Digital mammography. Left breast, CC projection. 57-year-old patient.
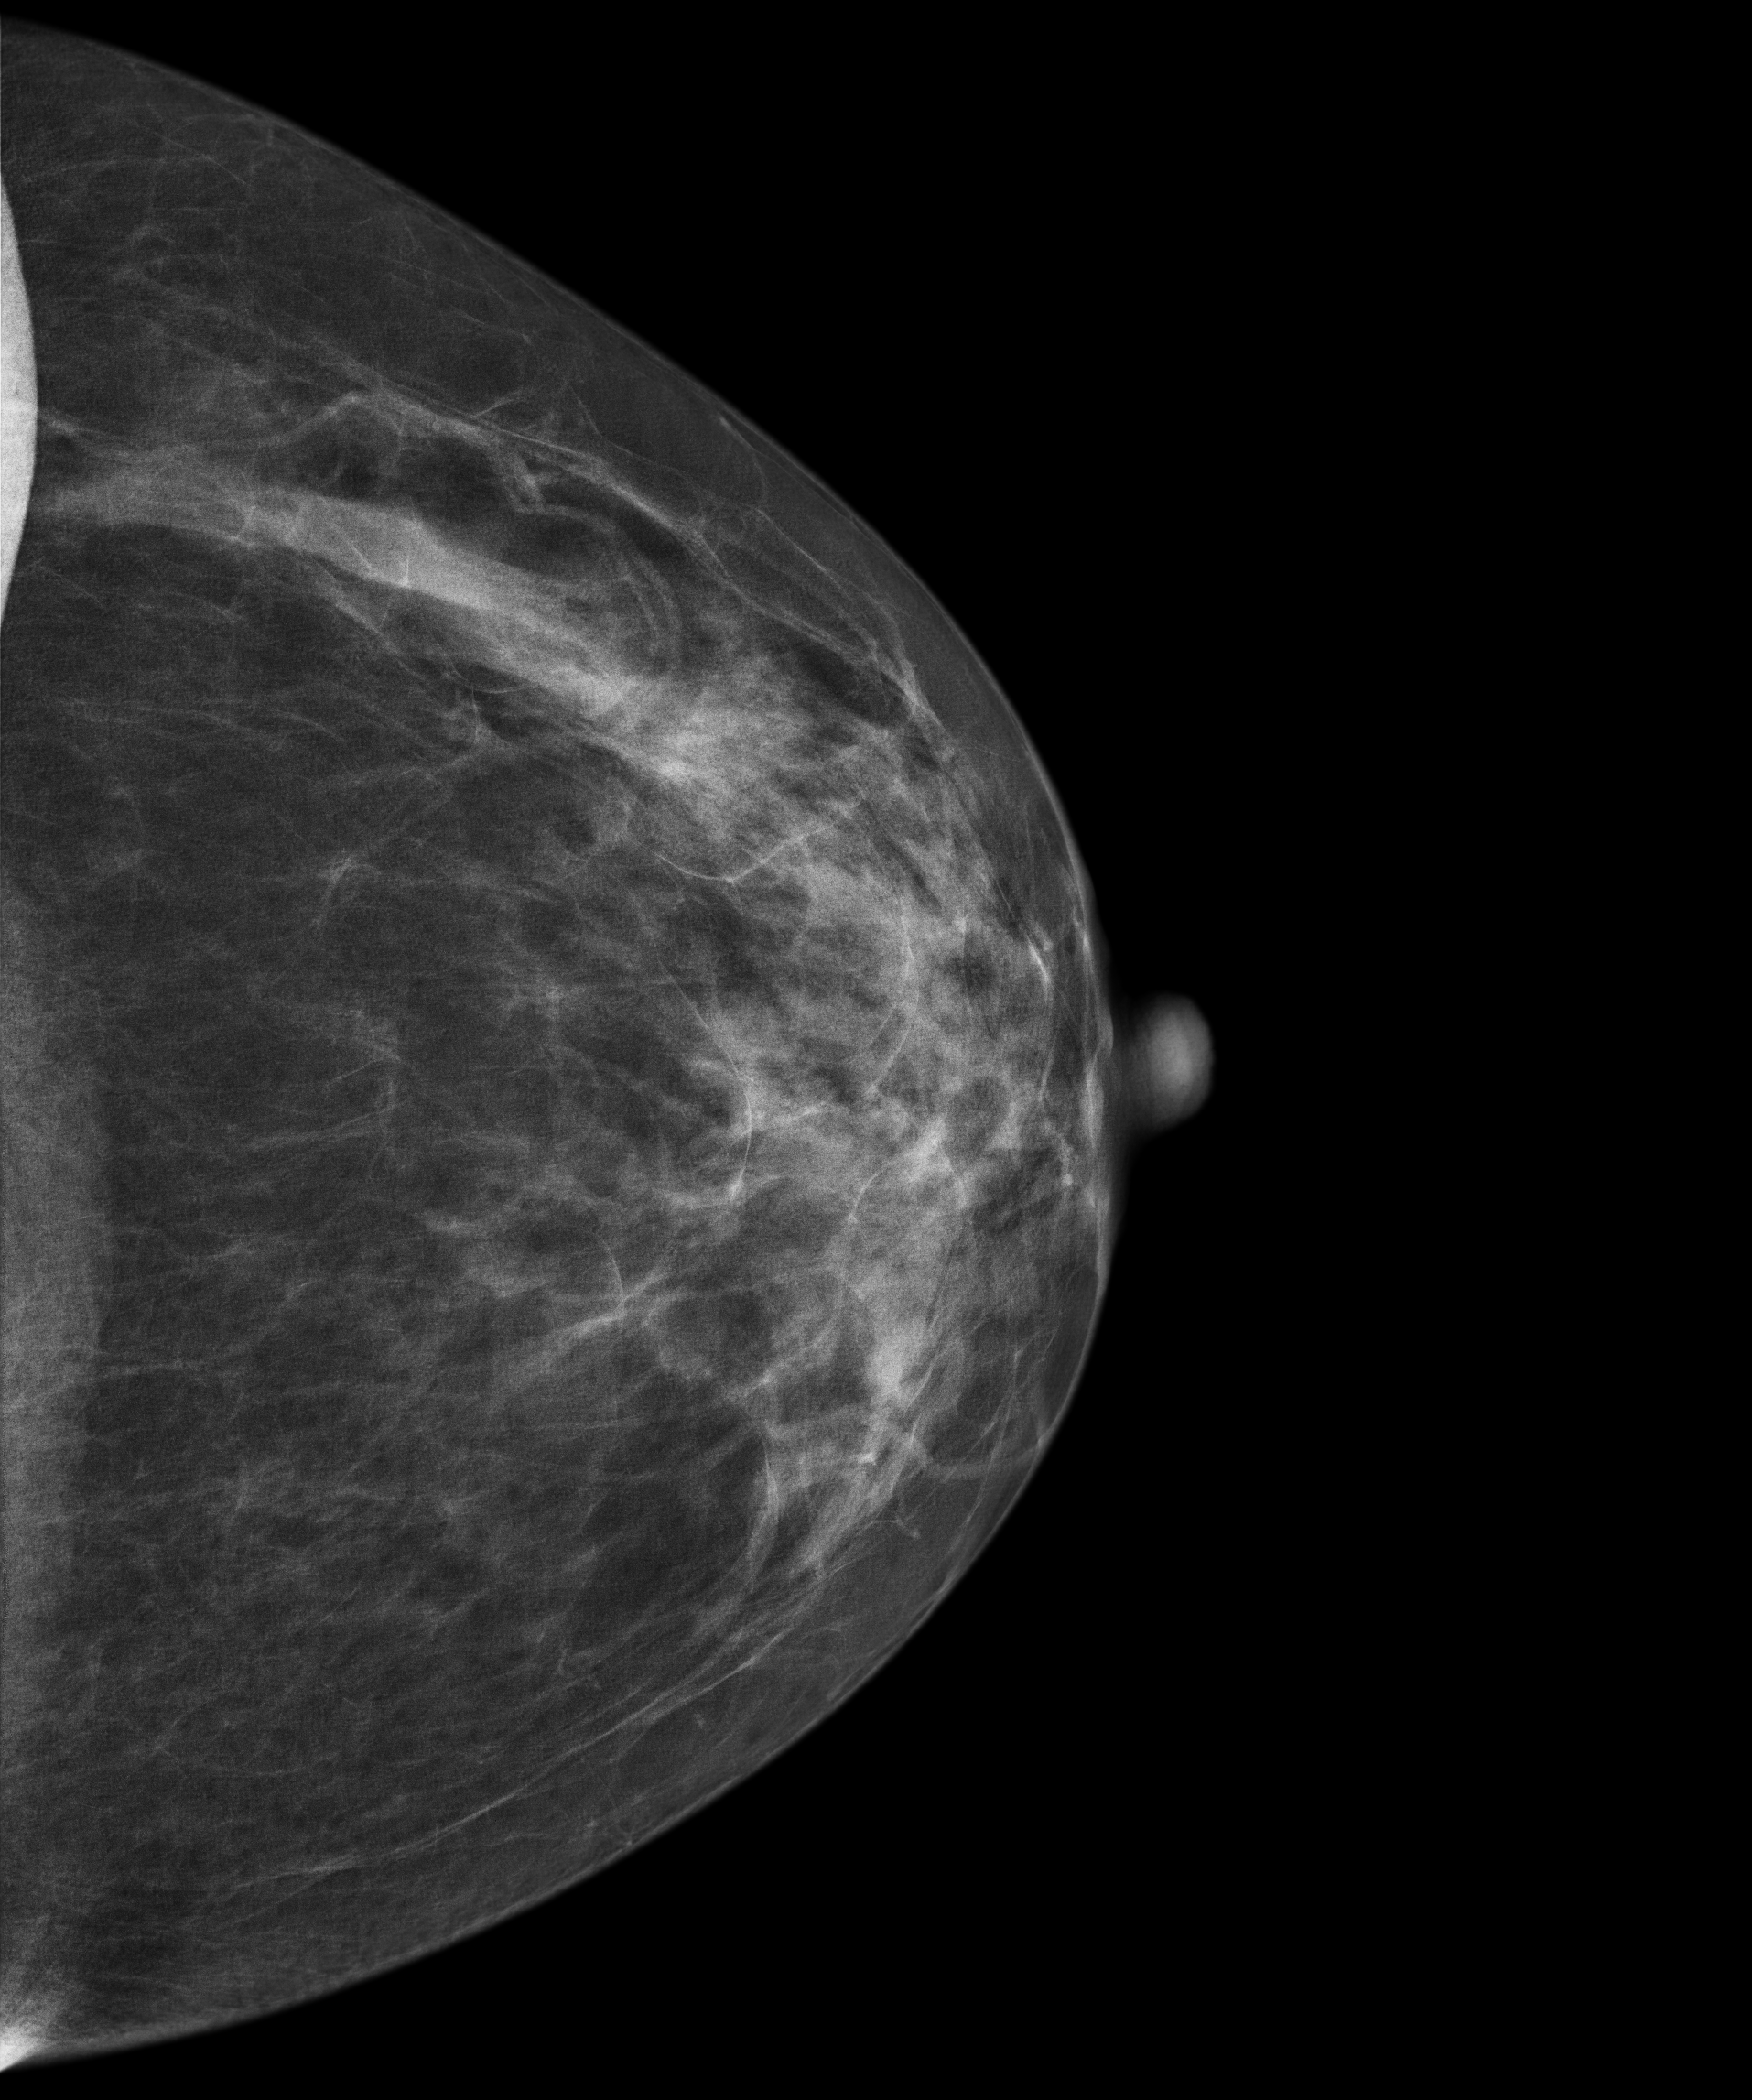
Contralateral breast — no documented abnormality on this side.